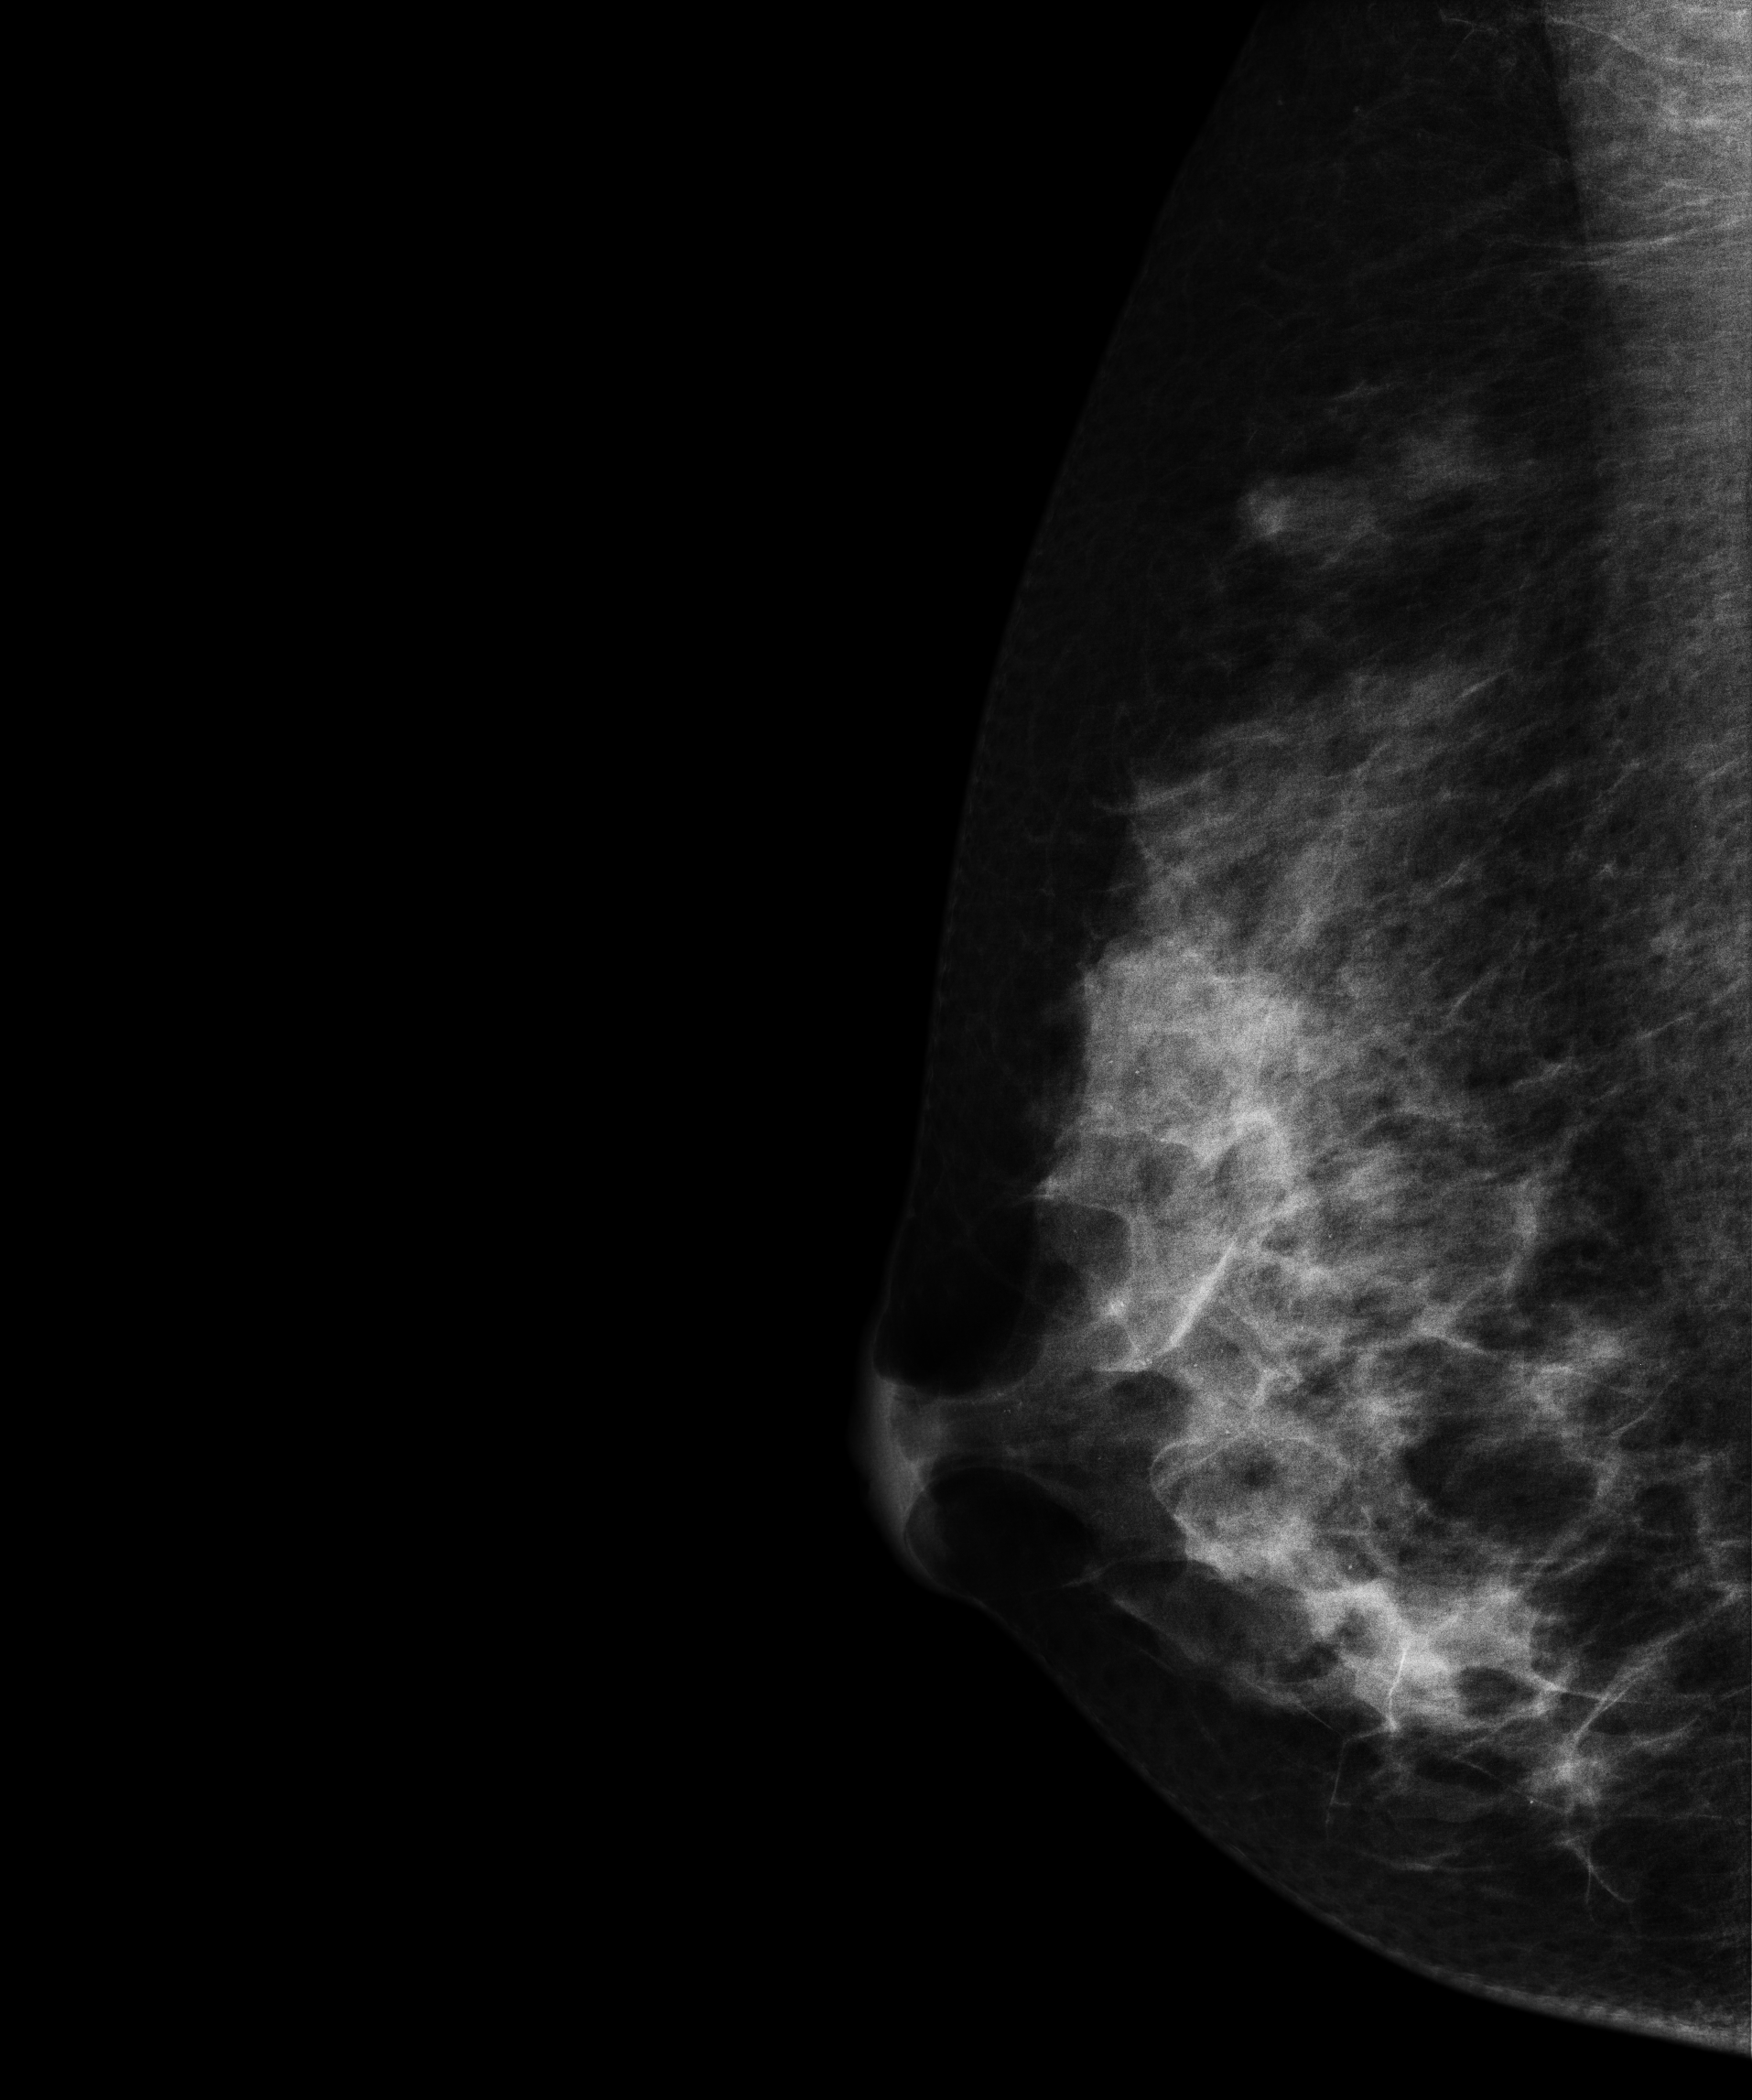
Mammogram — right MLO. 40 y/o patient.
Contralateral breast — no documented abnormality on this side.